Medio-lateral oblique mammogram of the right breast. Patient age 56.
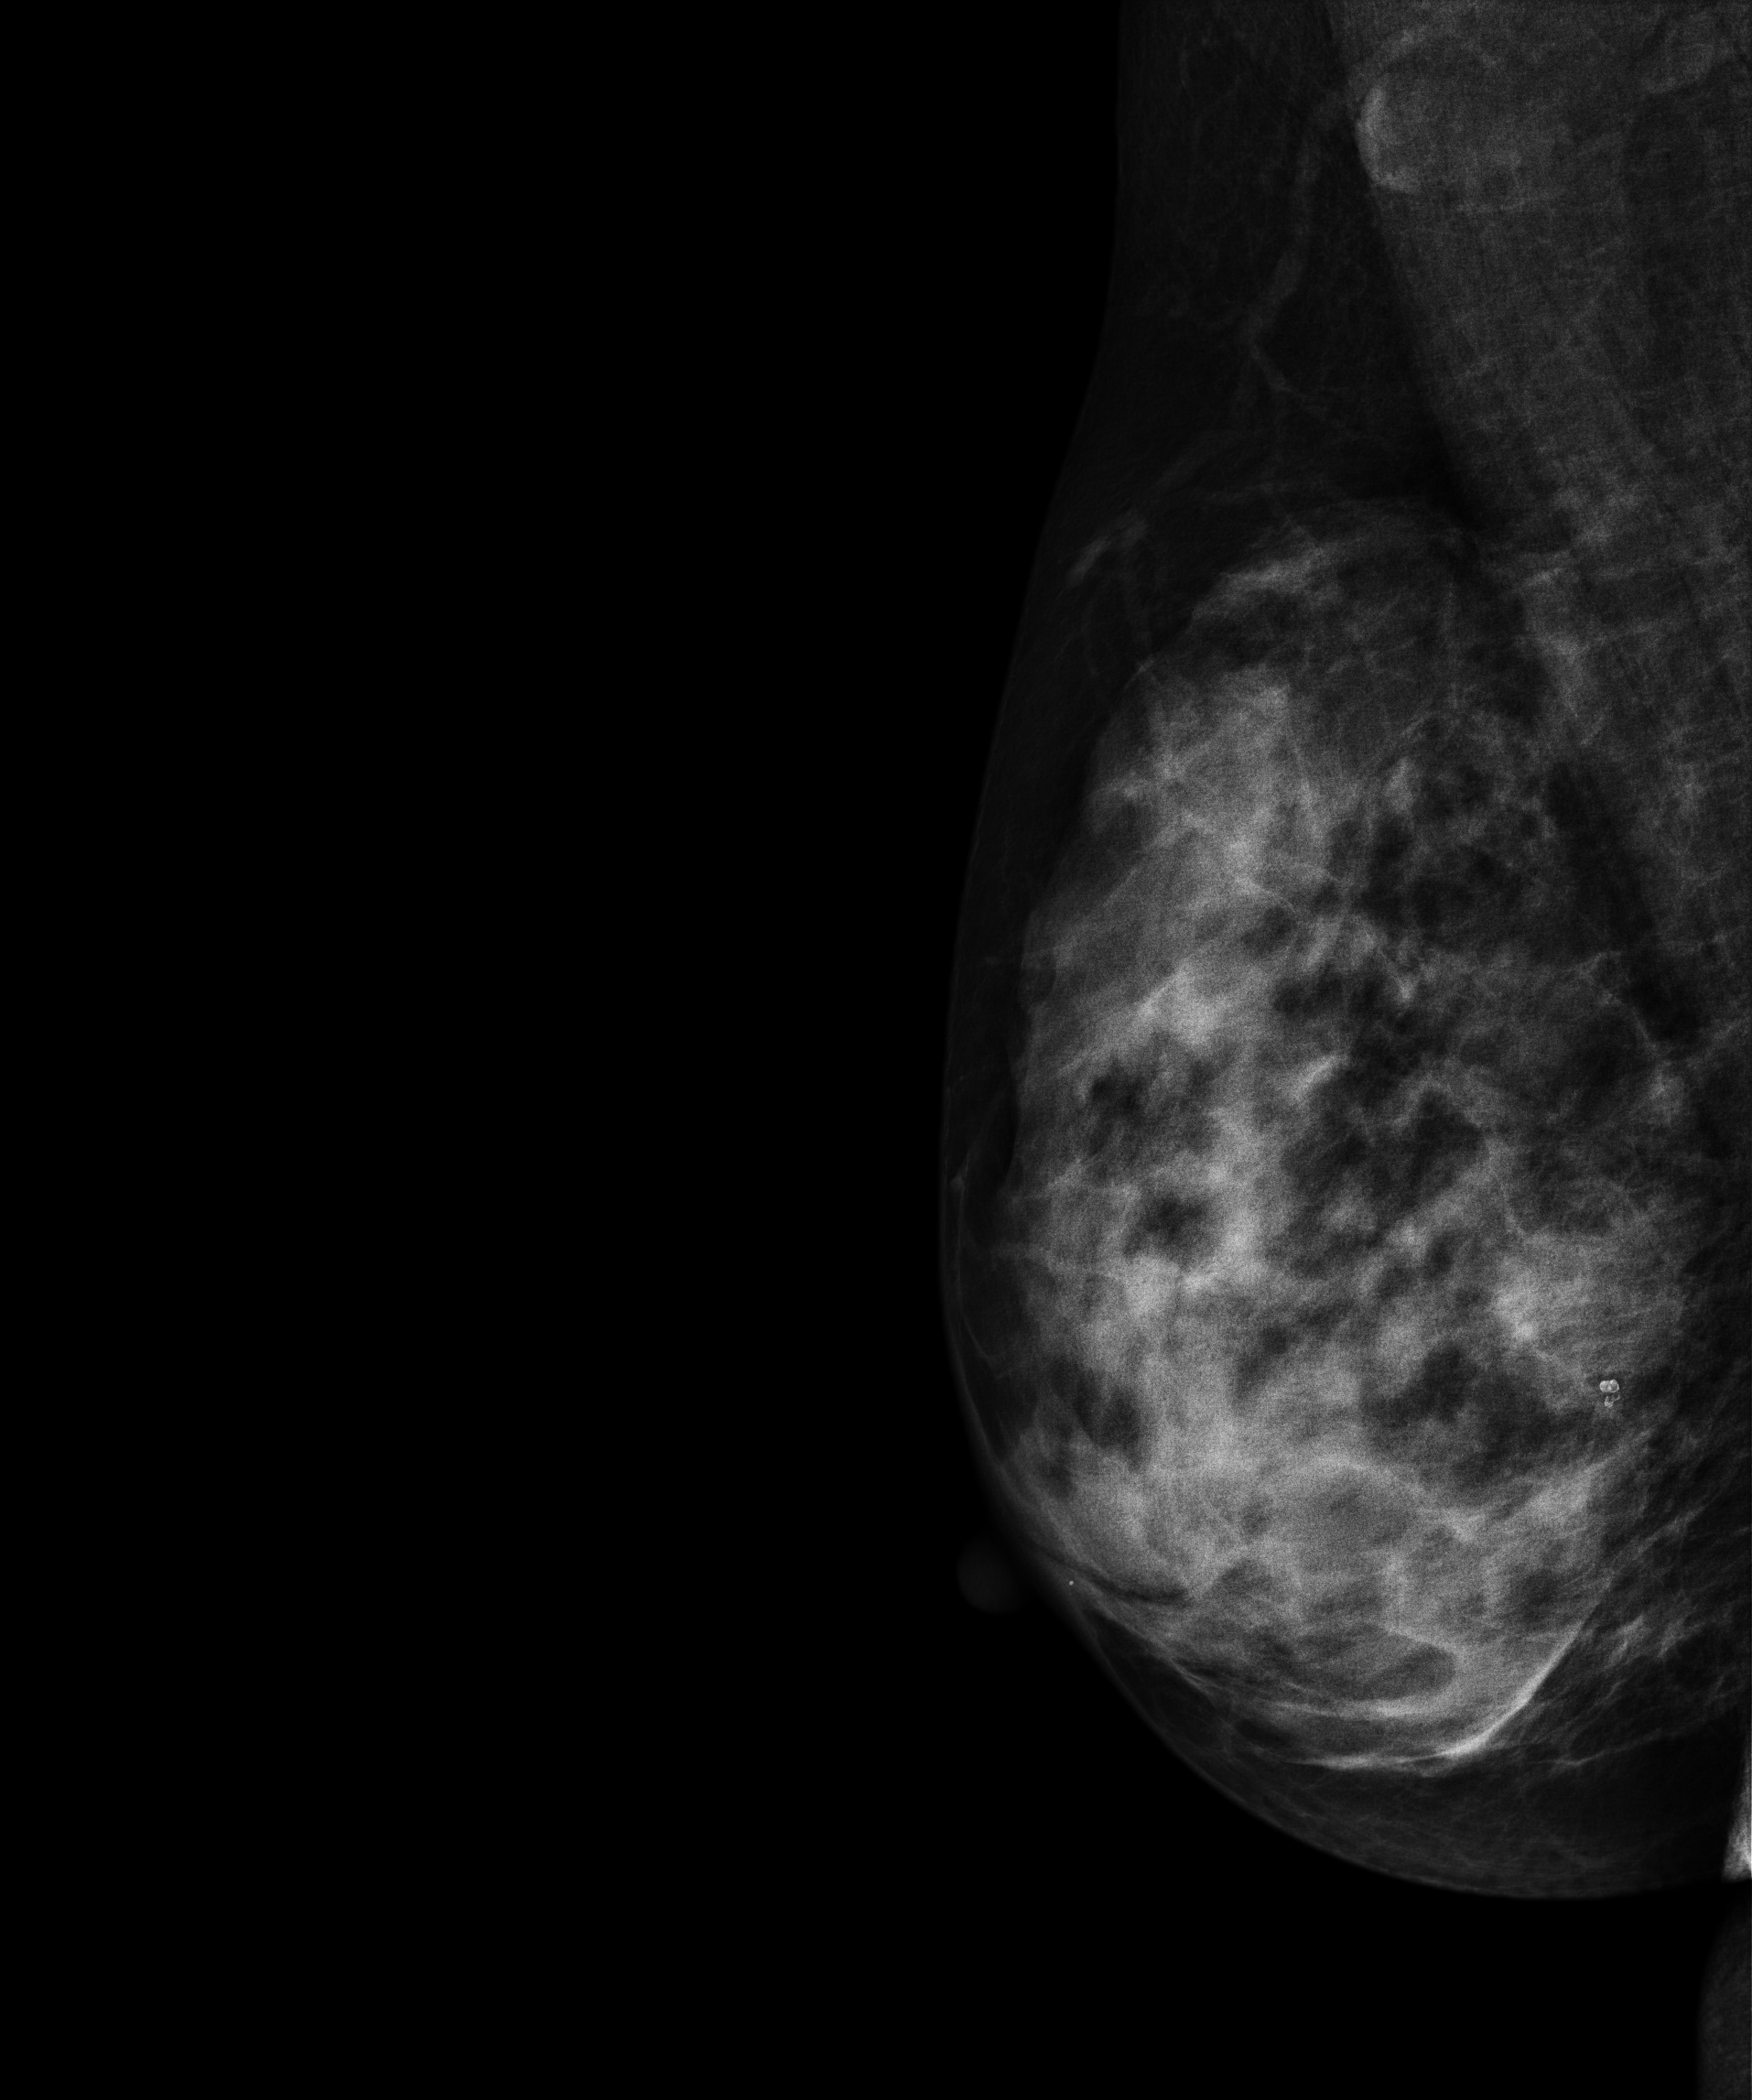
Contralateral breast — no documented abnormality on this side.